Right-breast mammogram, cranio-caudal. 58 y/o patient.
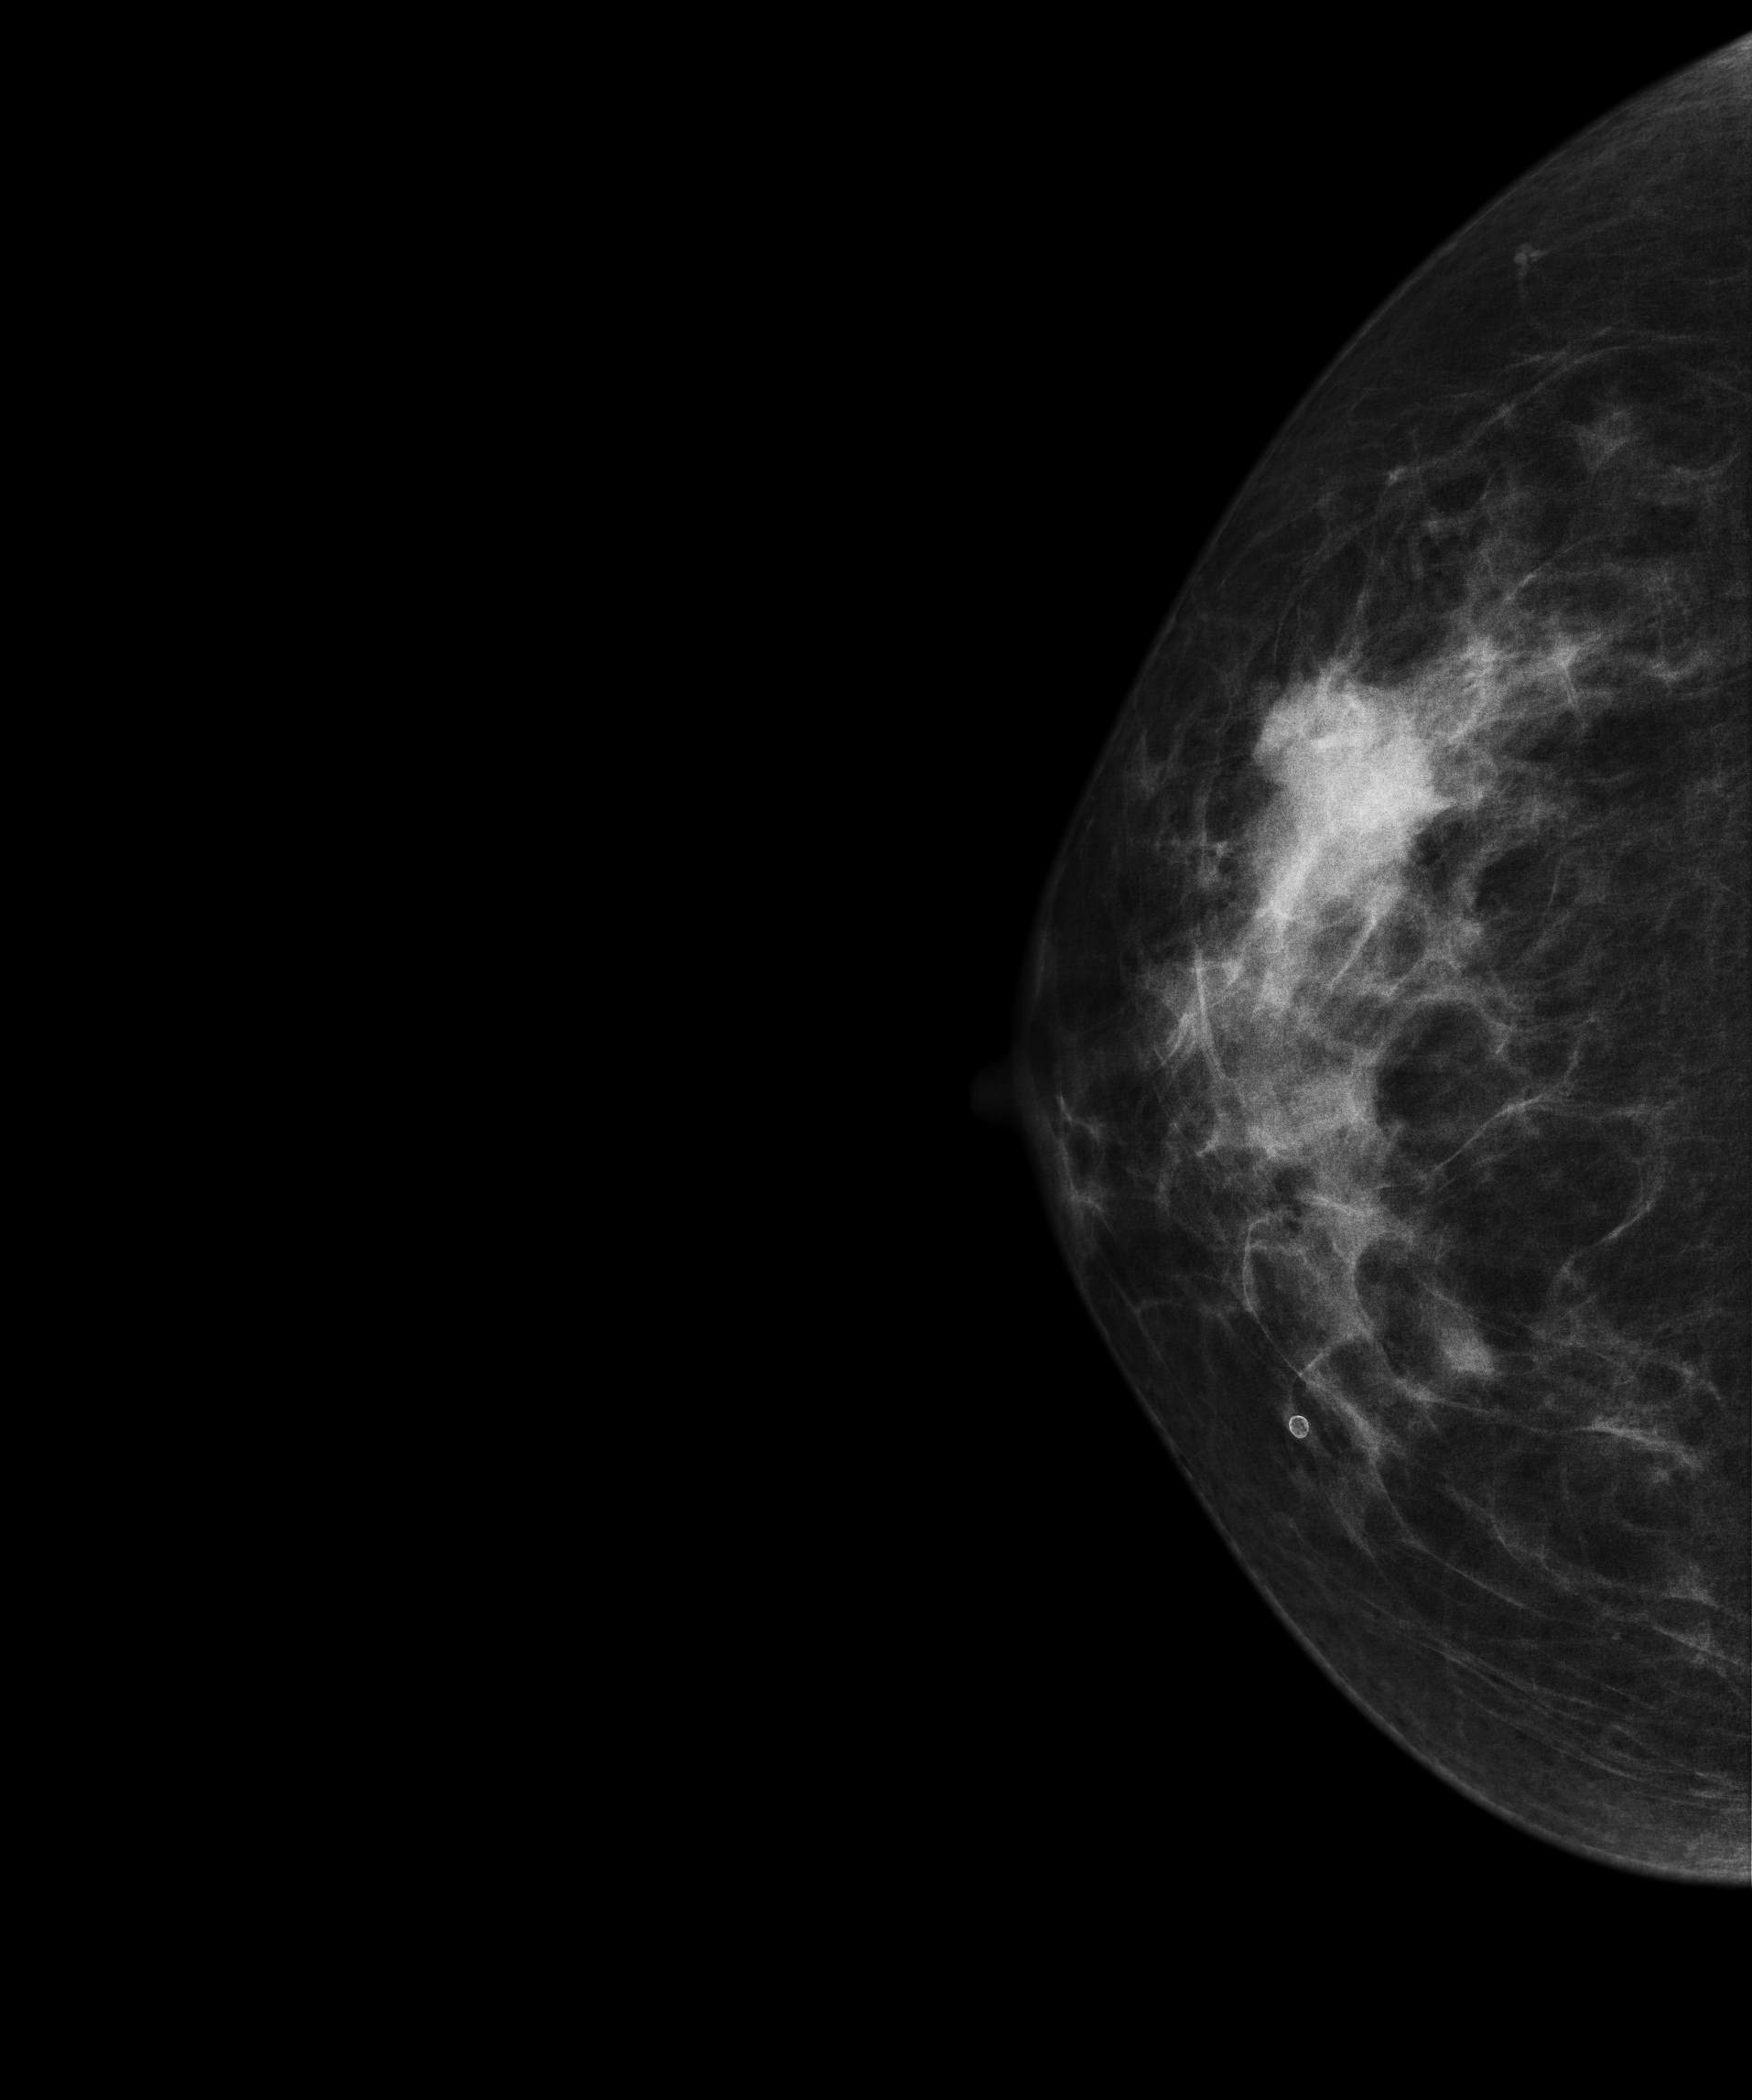
This breast has a mass, biopsy-confirmed malignant.